Left-breast mammogram, cranio-caudal. 42 y/o patient.
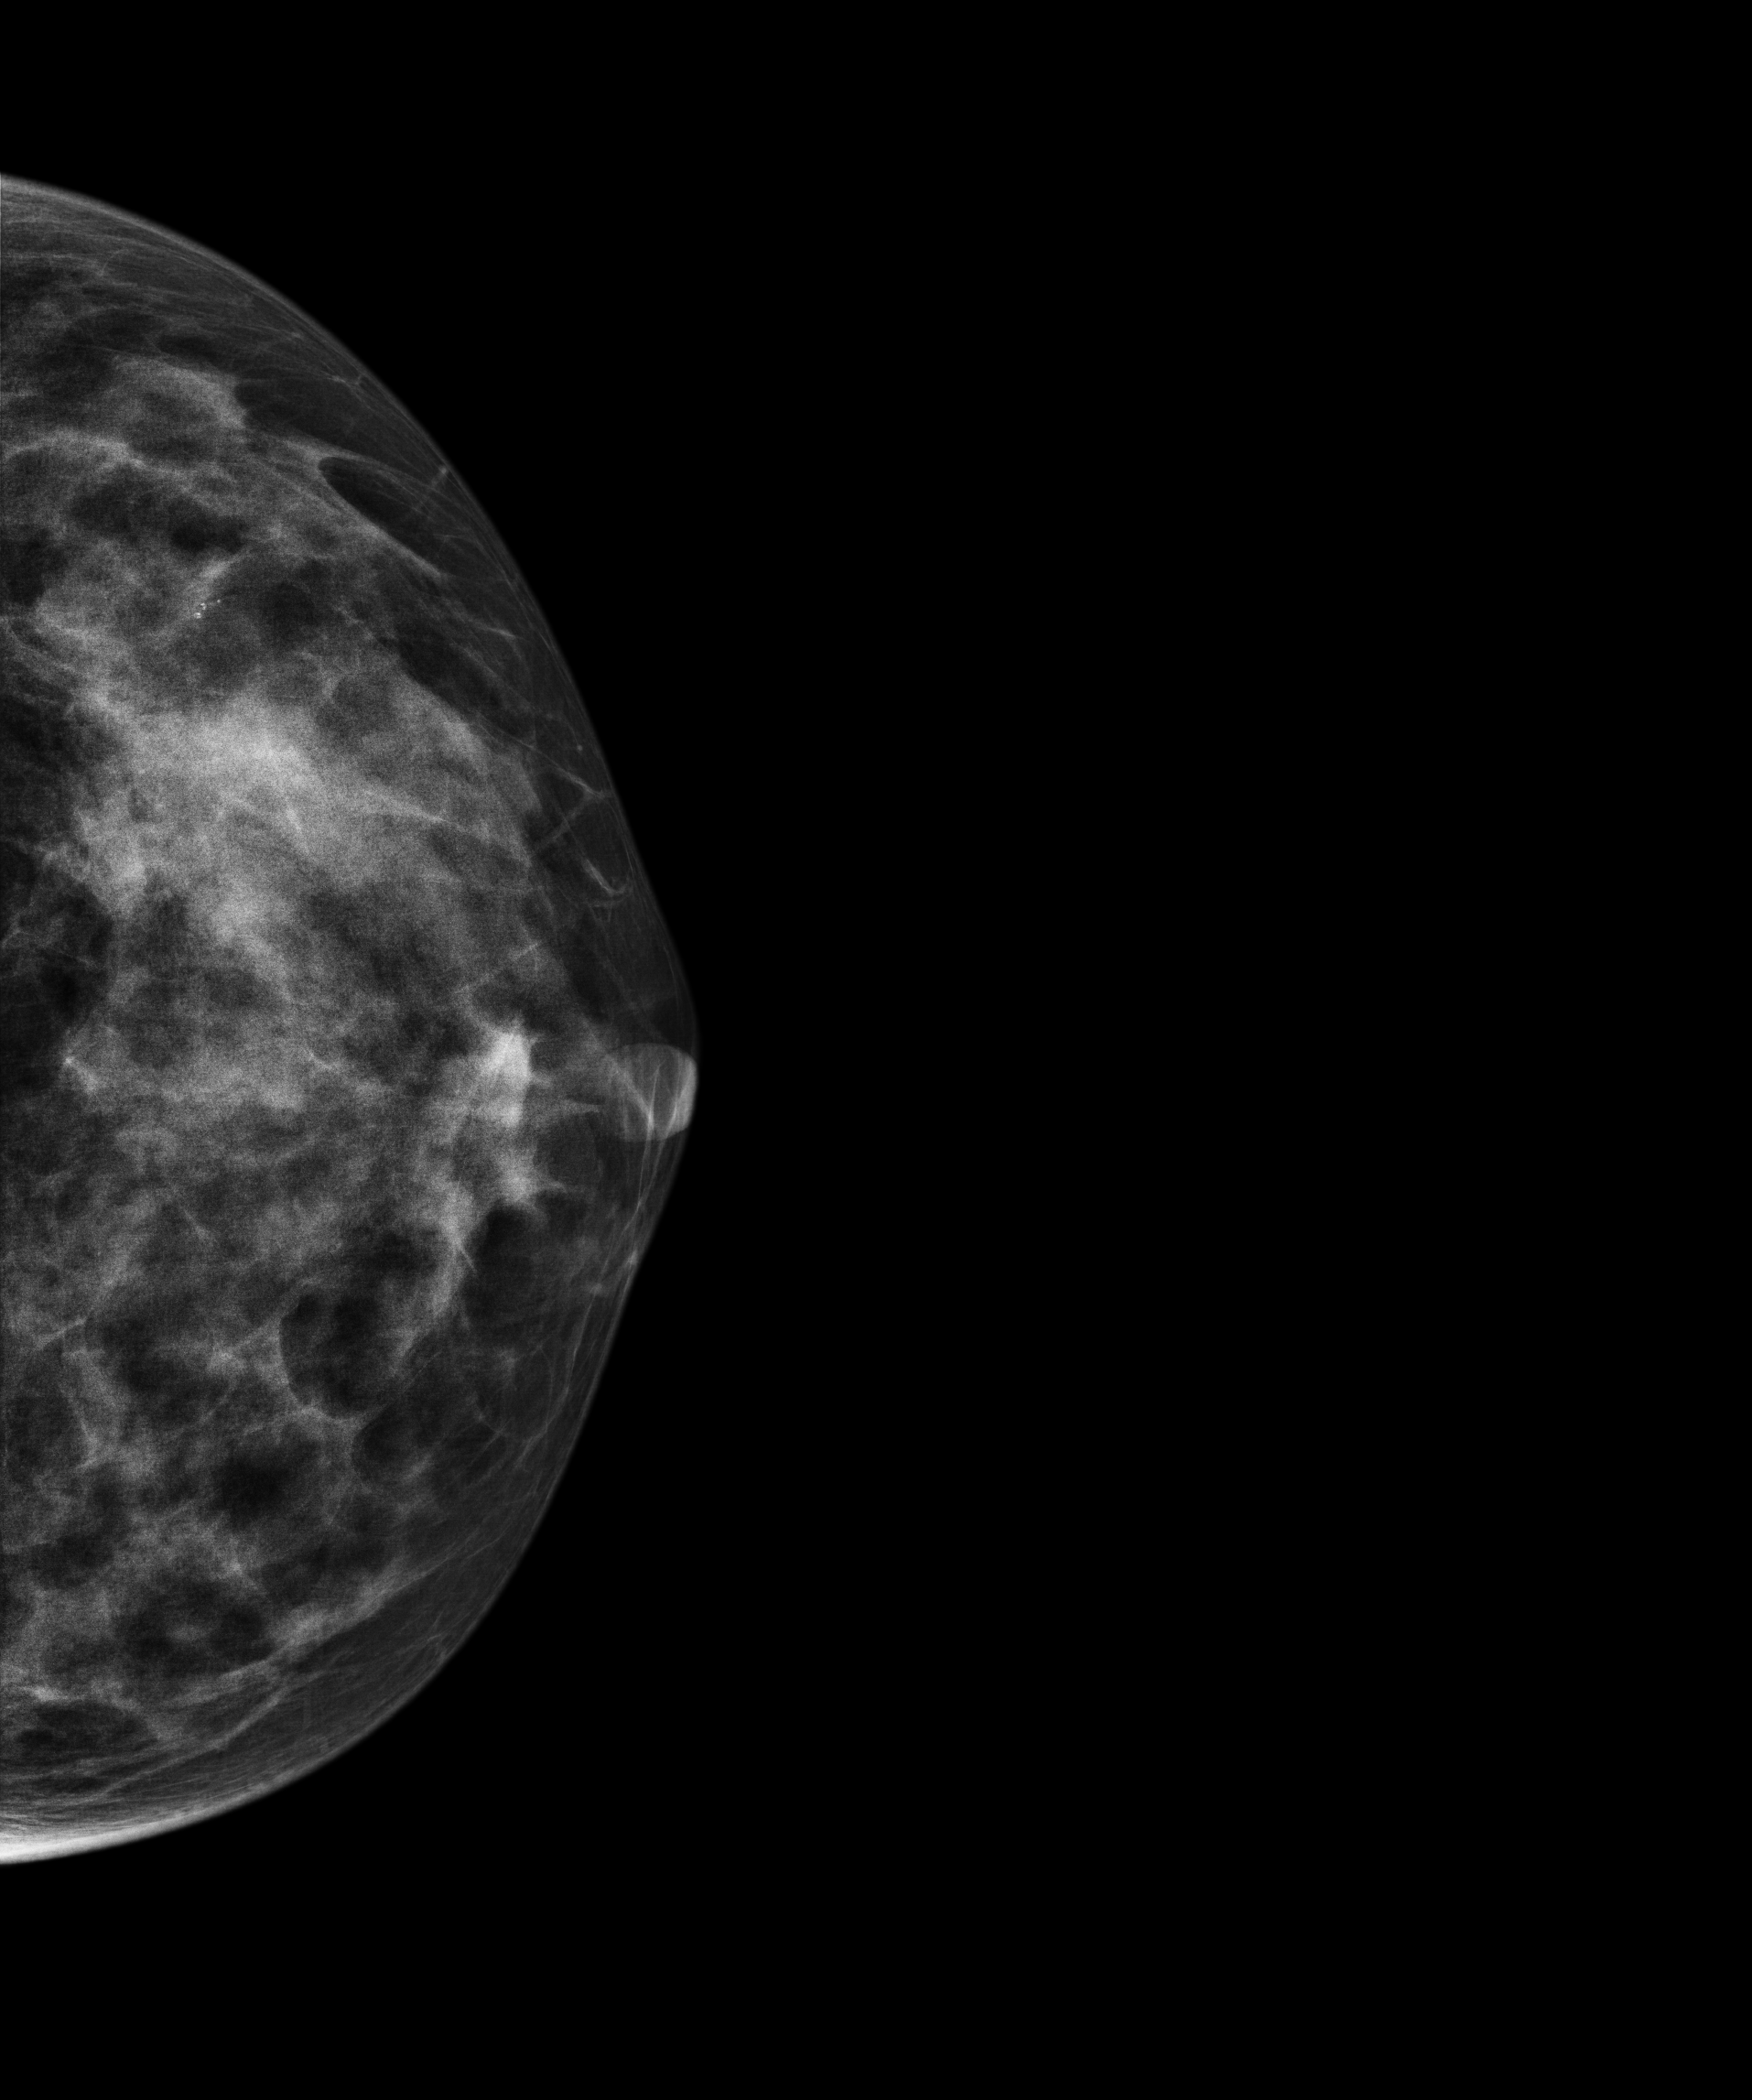
This breast has a mass, biopsy-proven malignant.